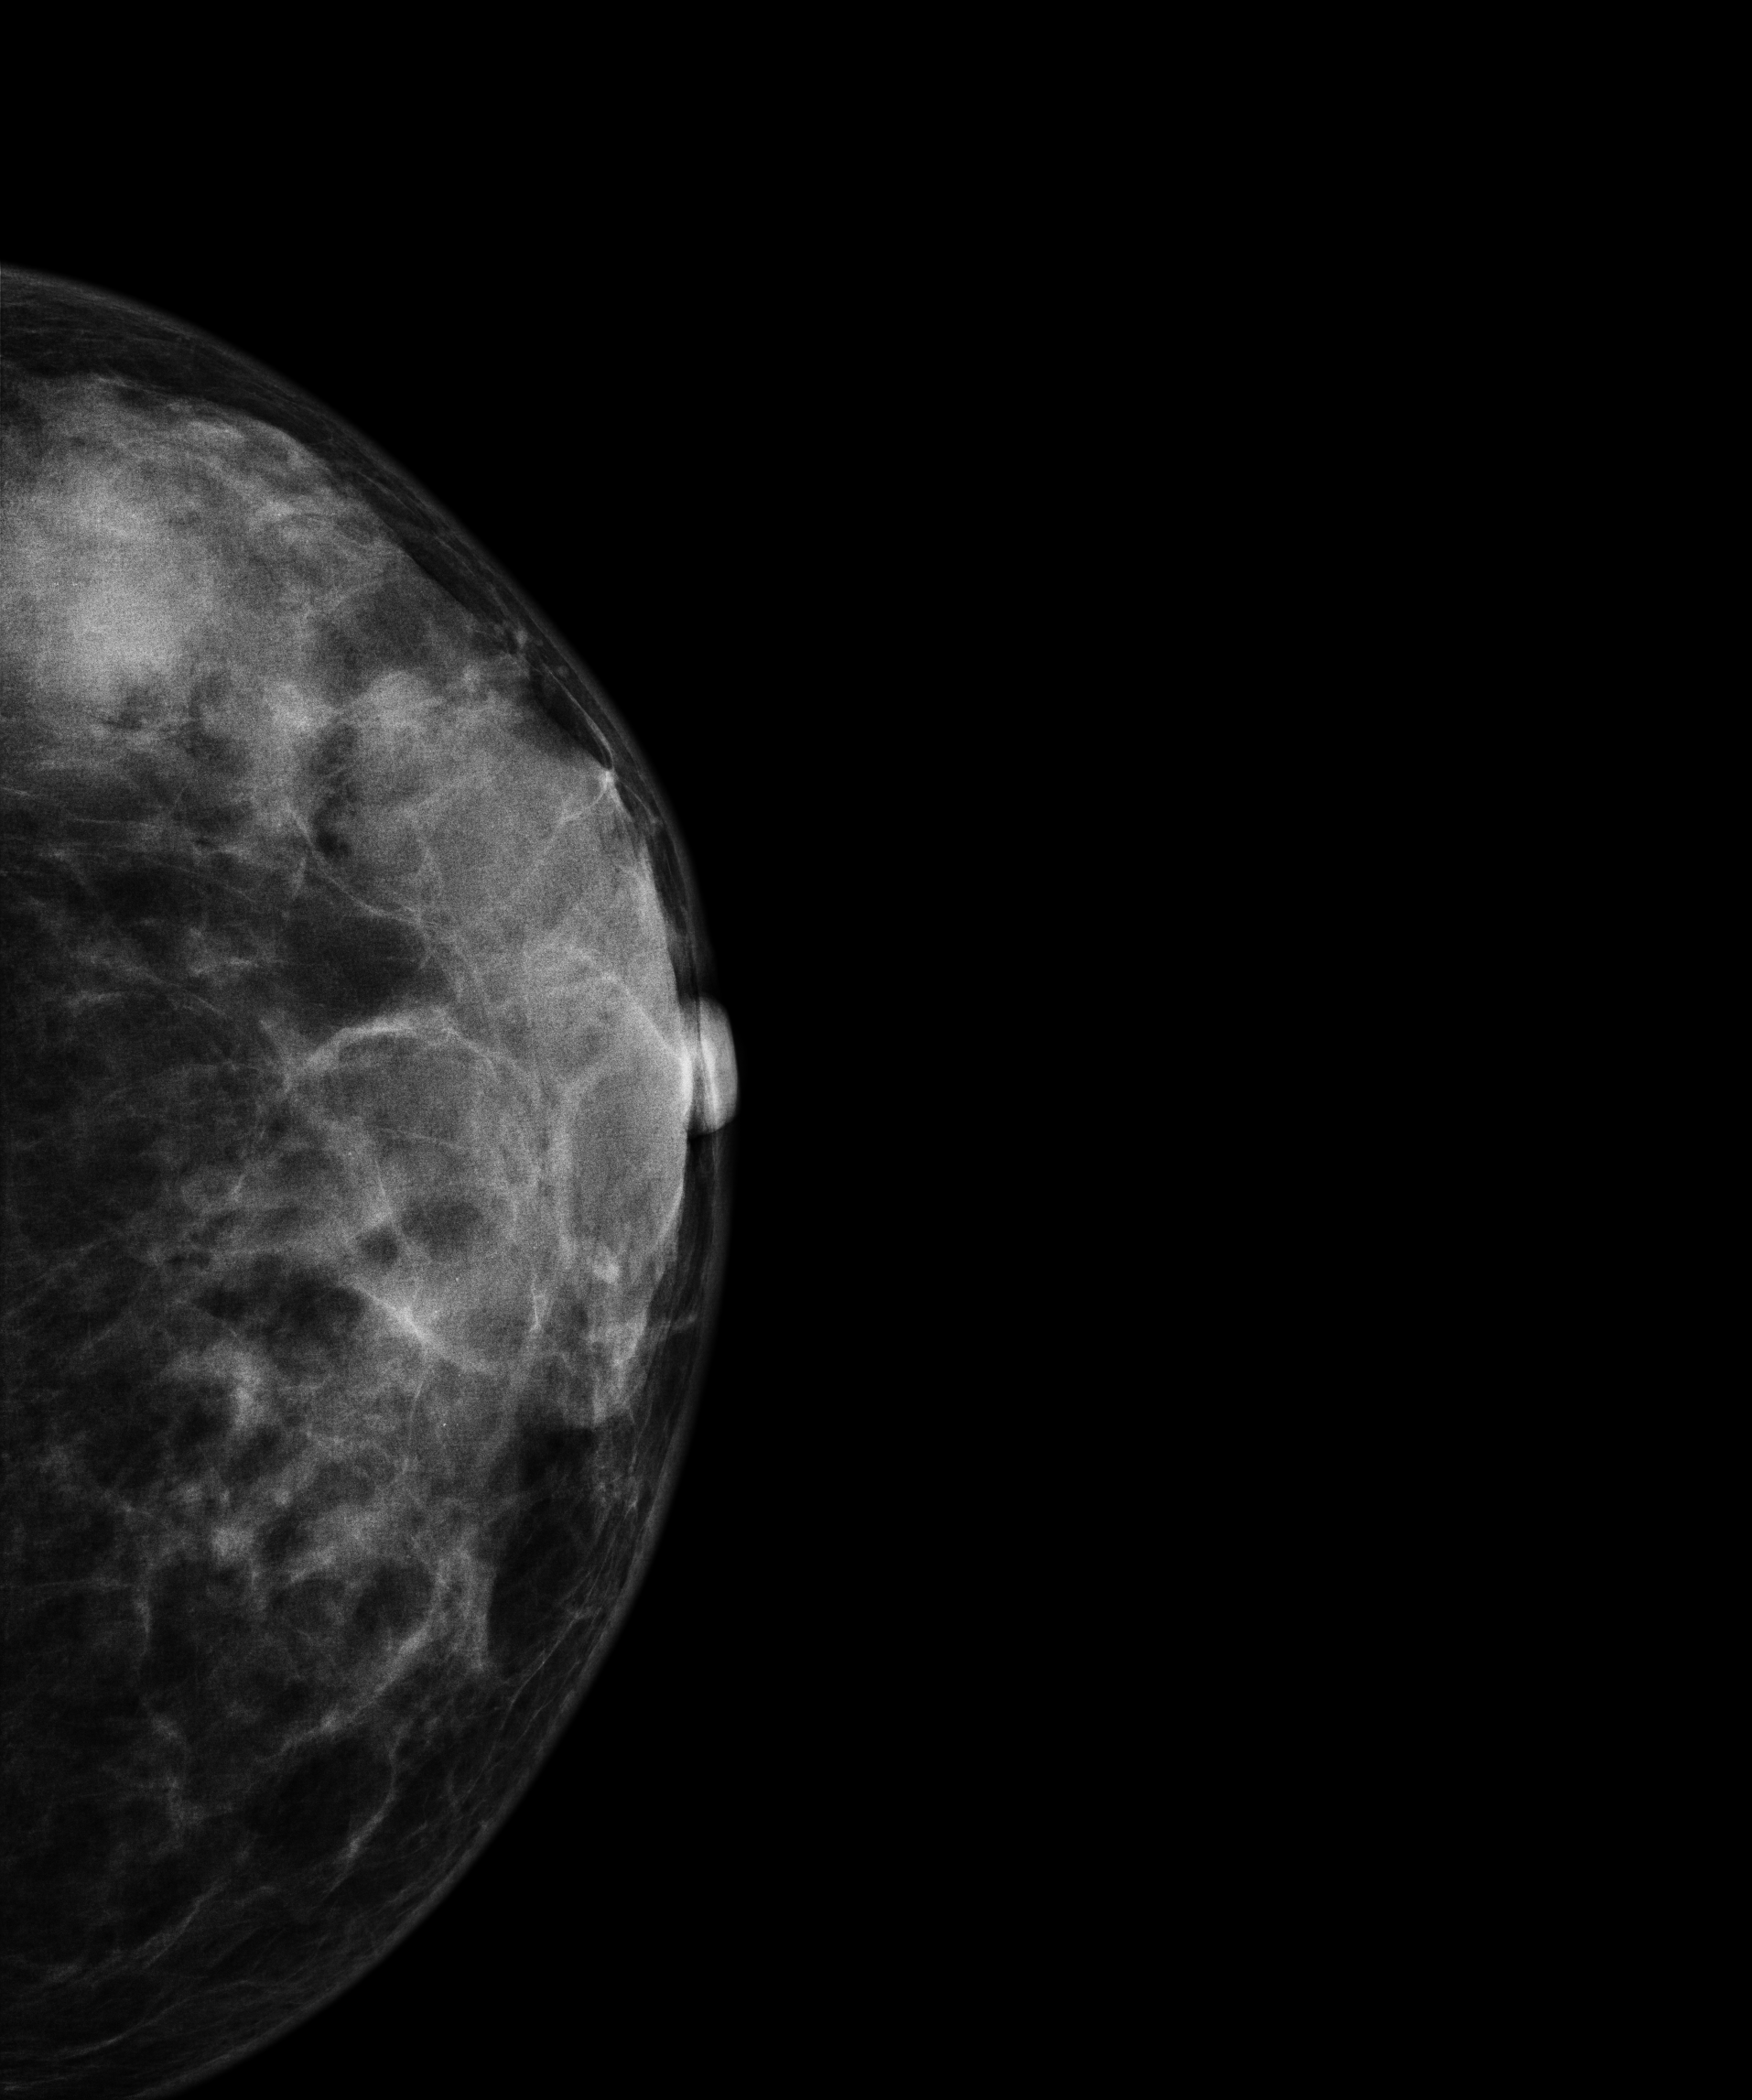
Mammogram — left cranio-caudal. 32-year-old patient.
This breast has a mass, histologically confirmed malignant.